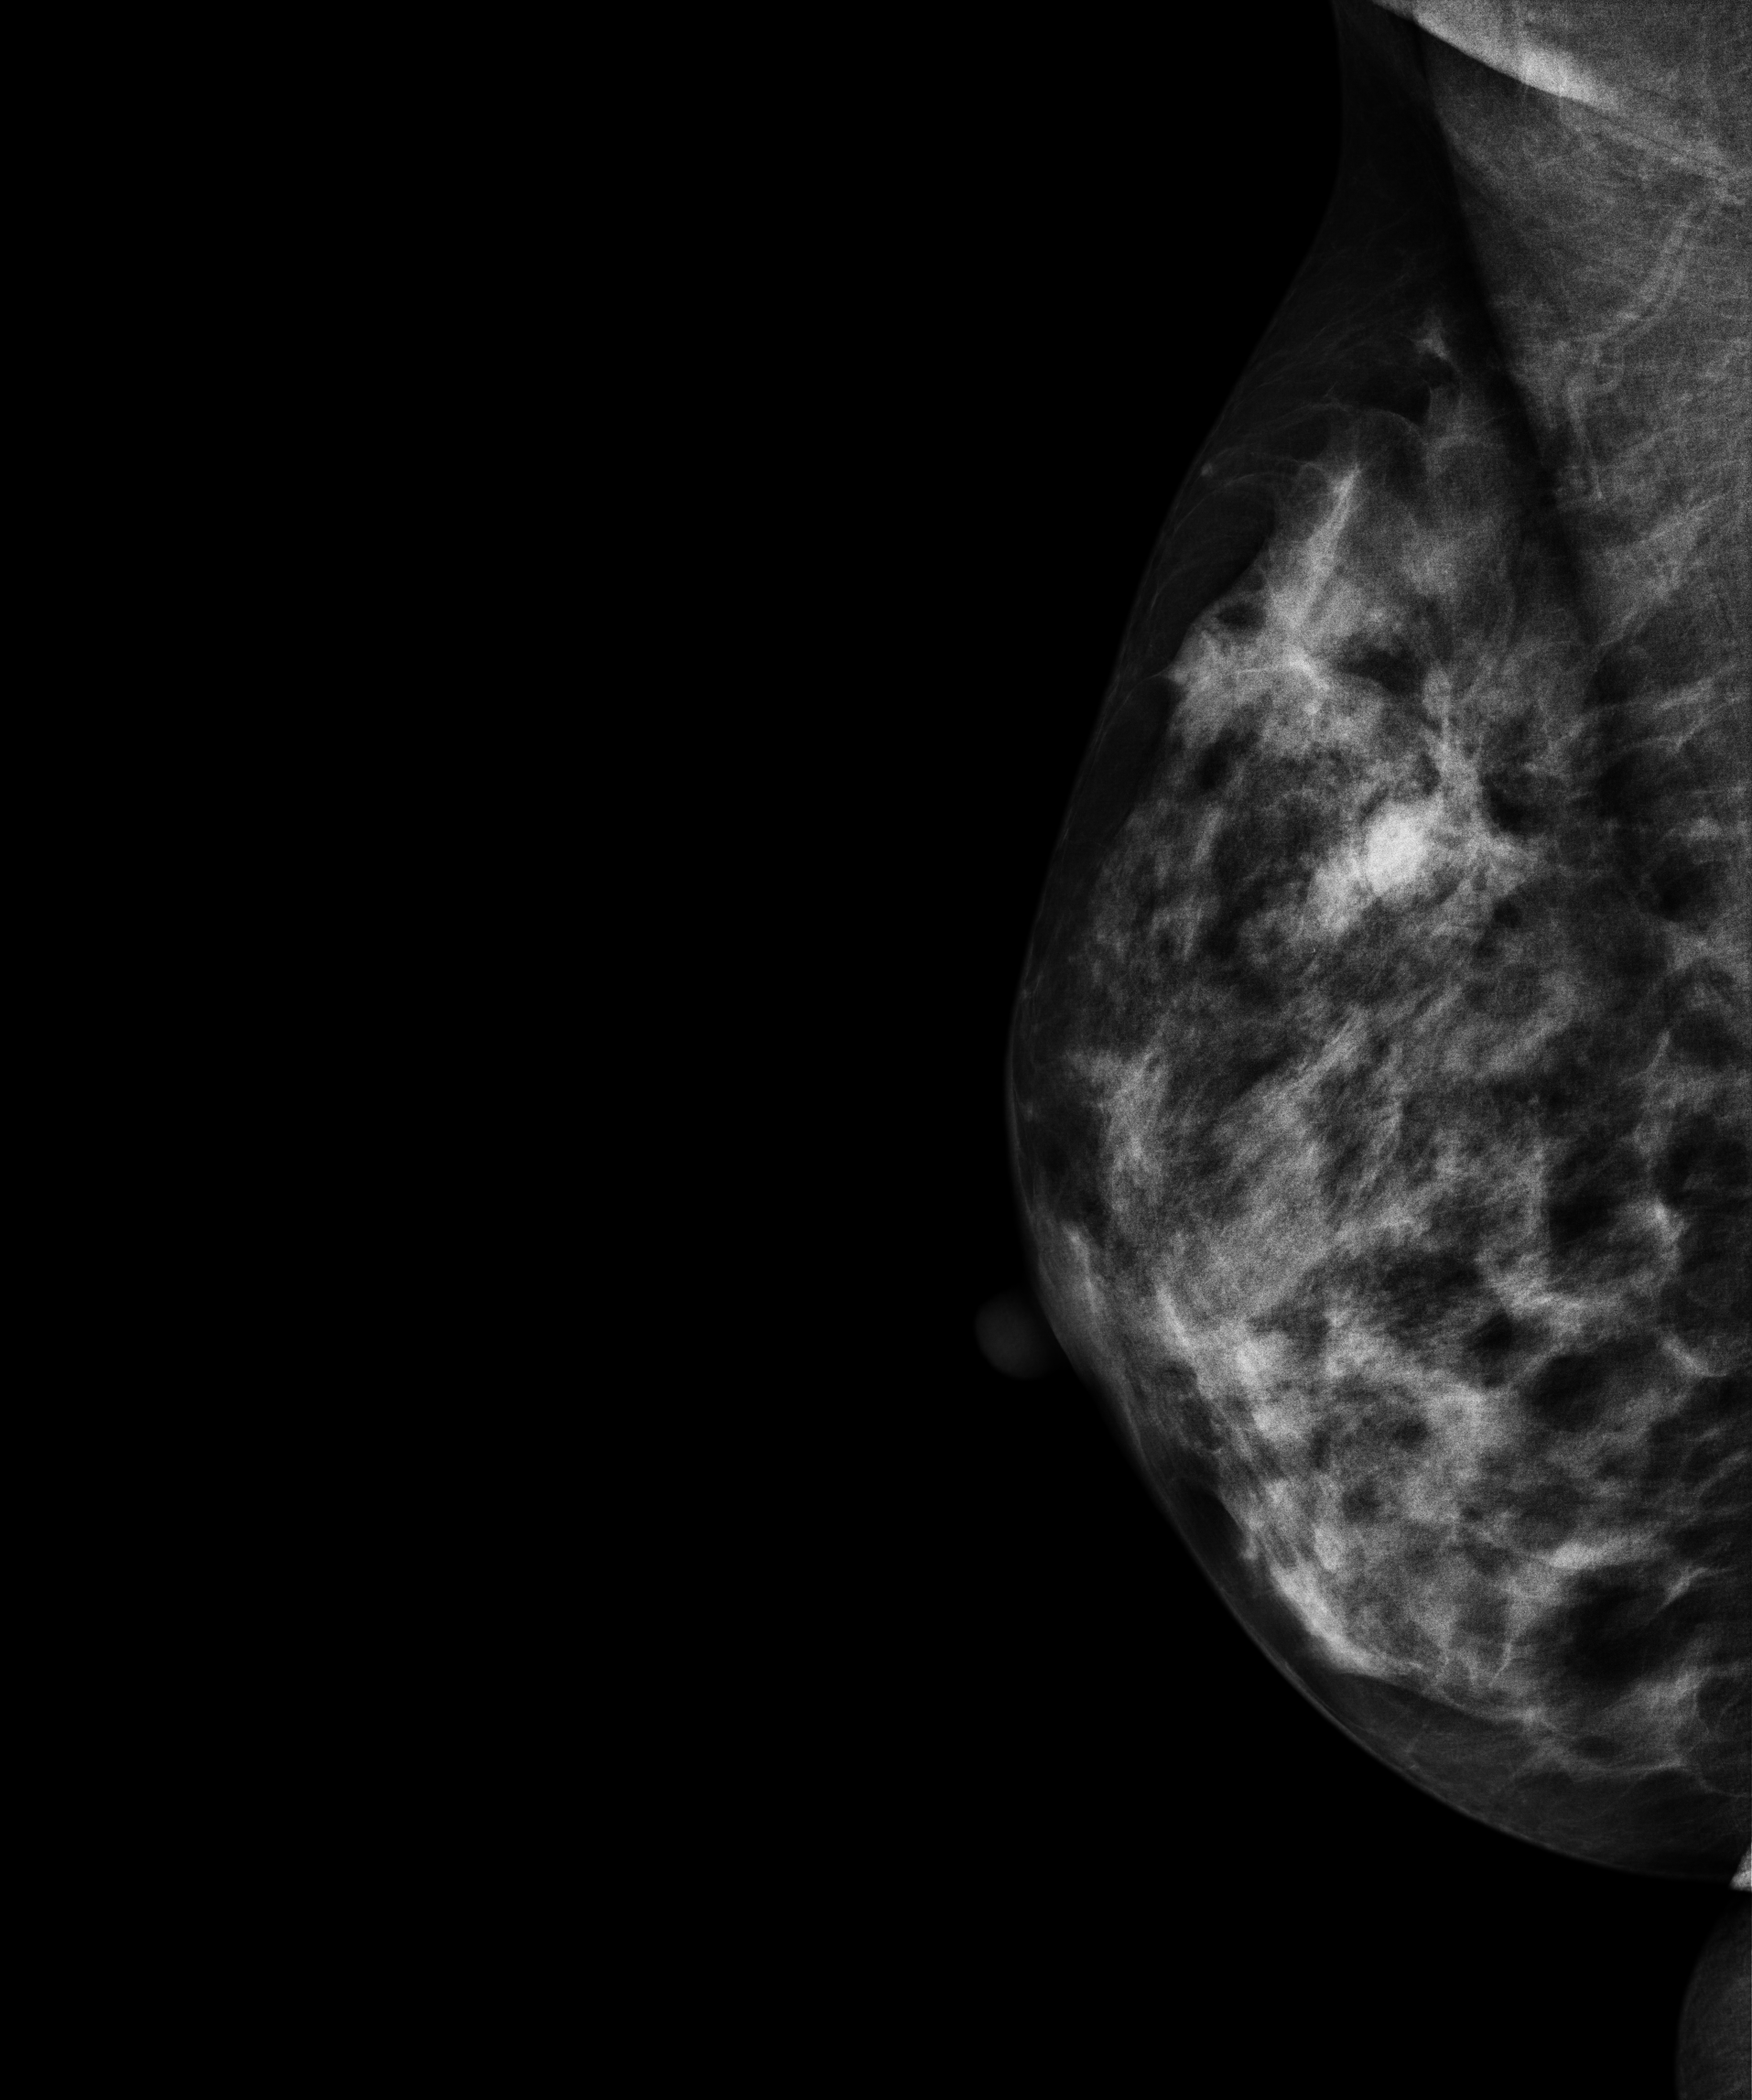
Mammogram, right breast, MLO view. Patient age 48.
This breast has a mass, histologically confirmed benign.